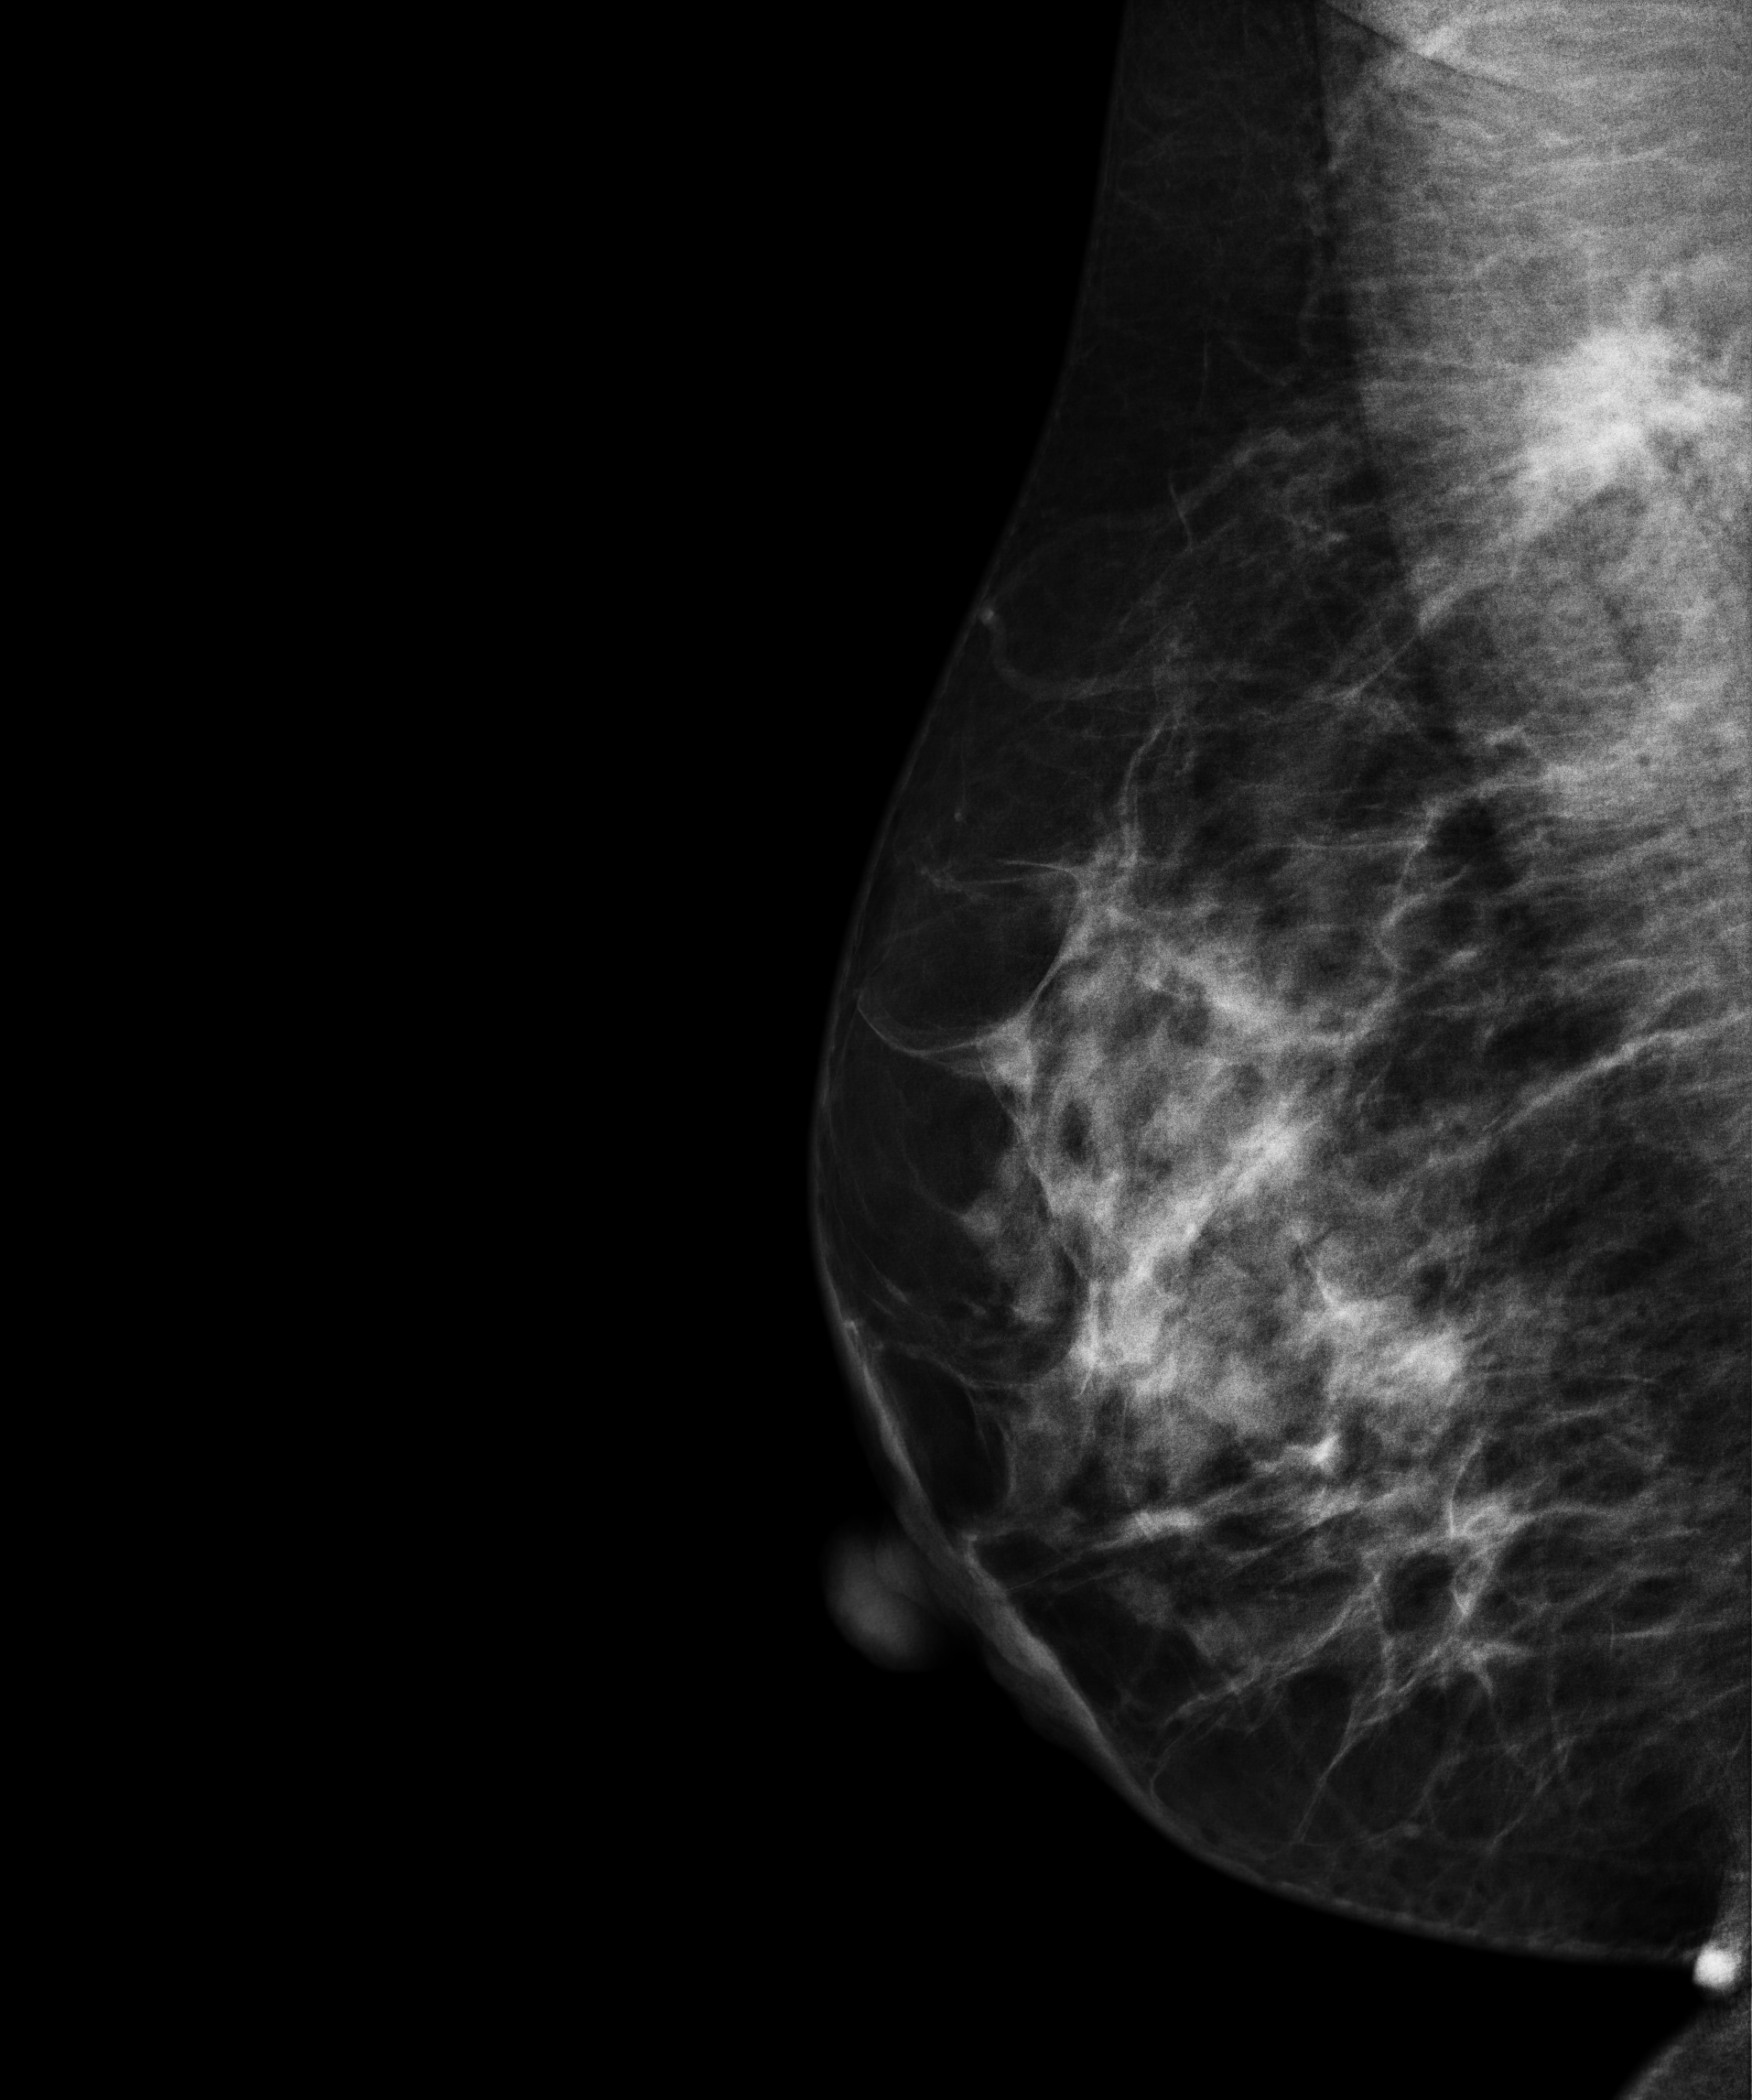
Mammogram — right MLO. Patient age 43.
This breast has a mass, histologically confirmed malignant. Molecular subtype: luminal A.